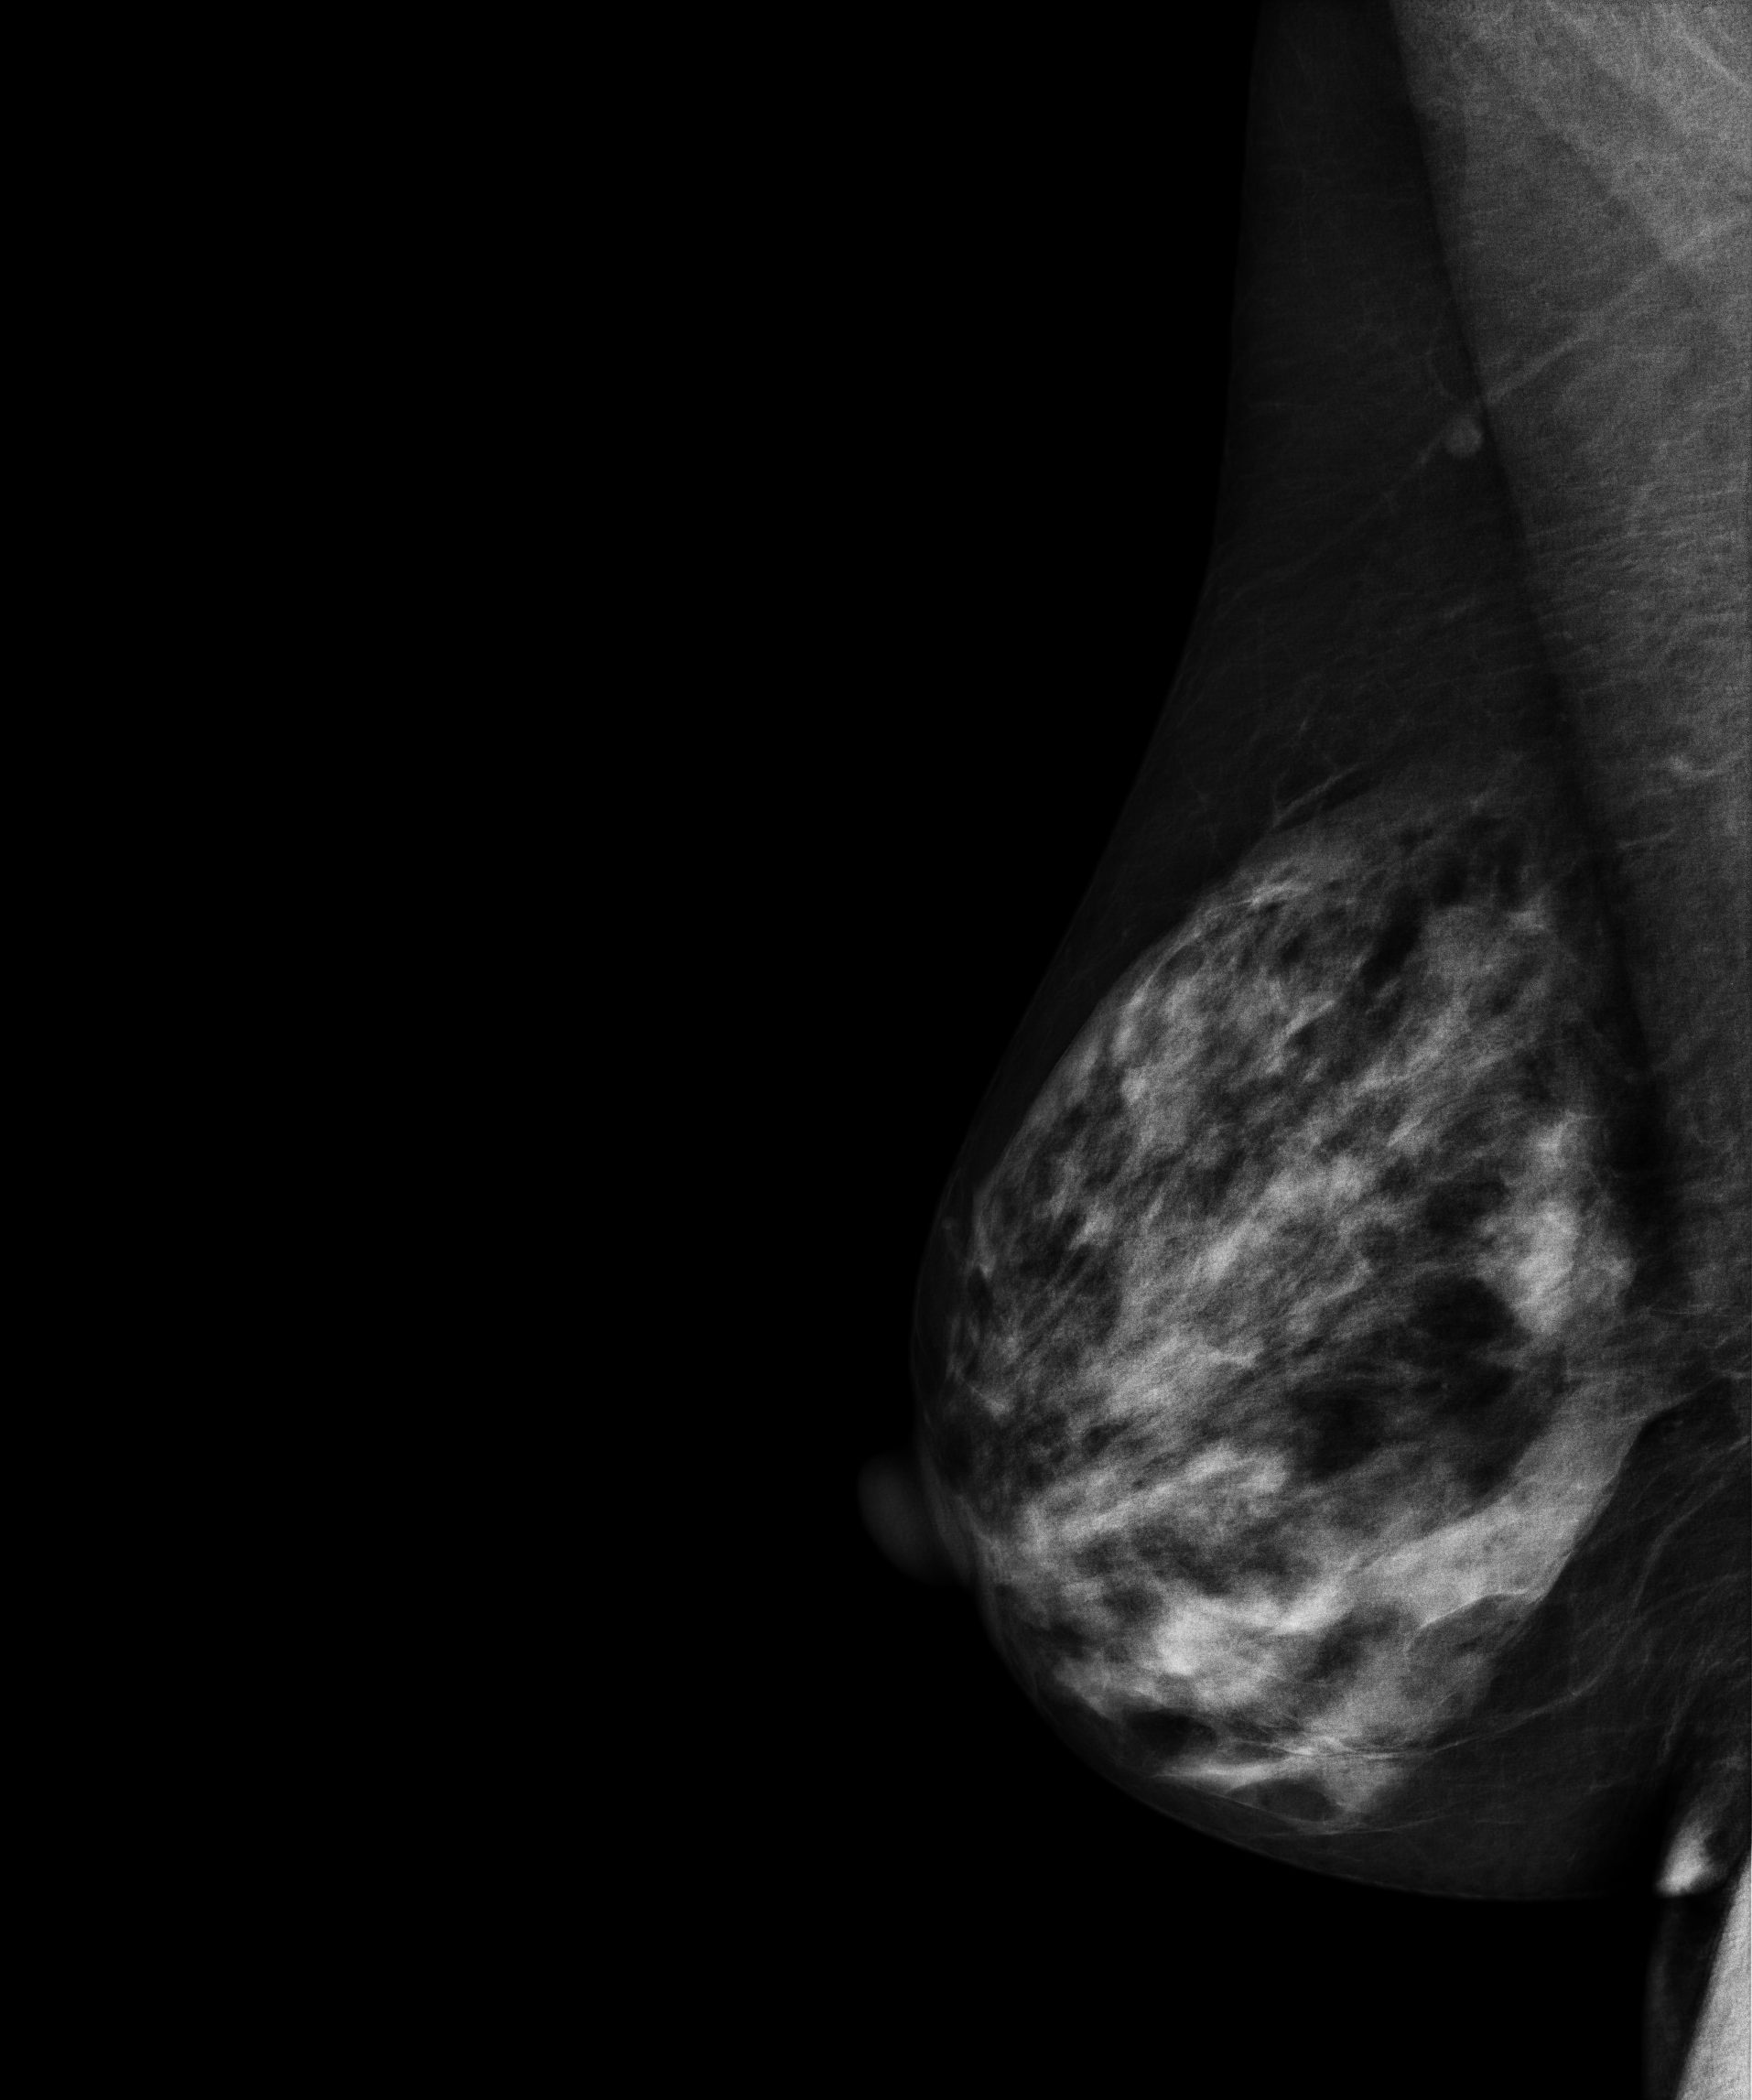
MLO mammogram of the right breast. Patient age 51.
This breast has a mass, histologically confirmed malignant.